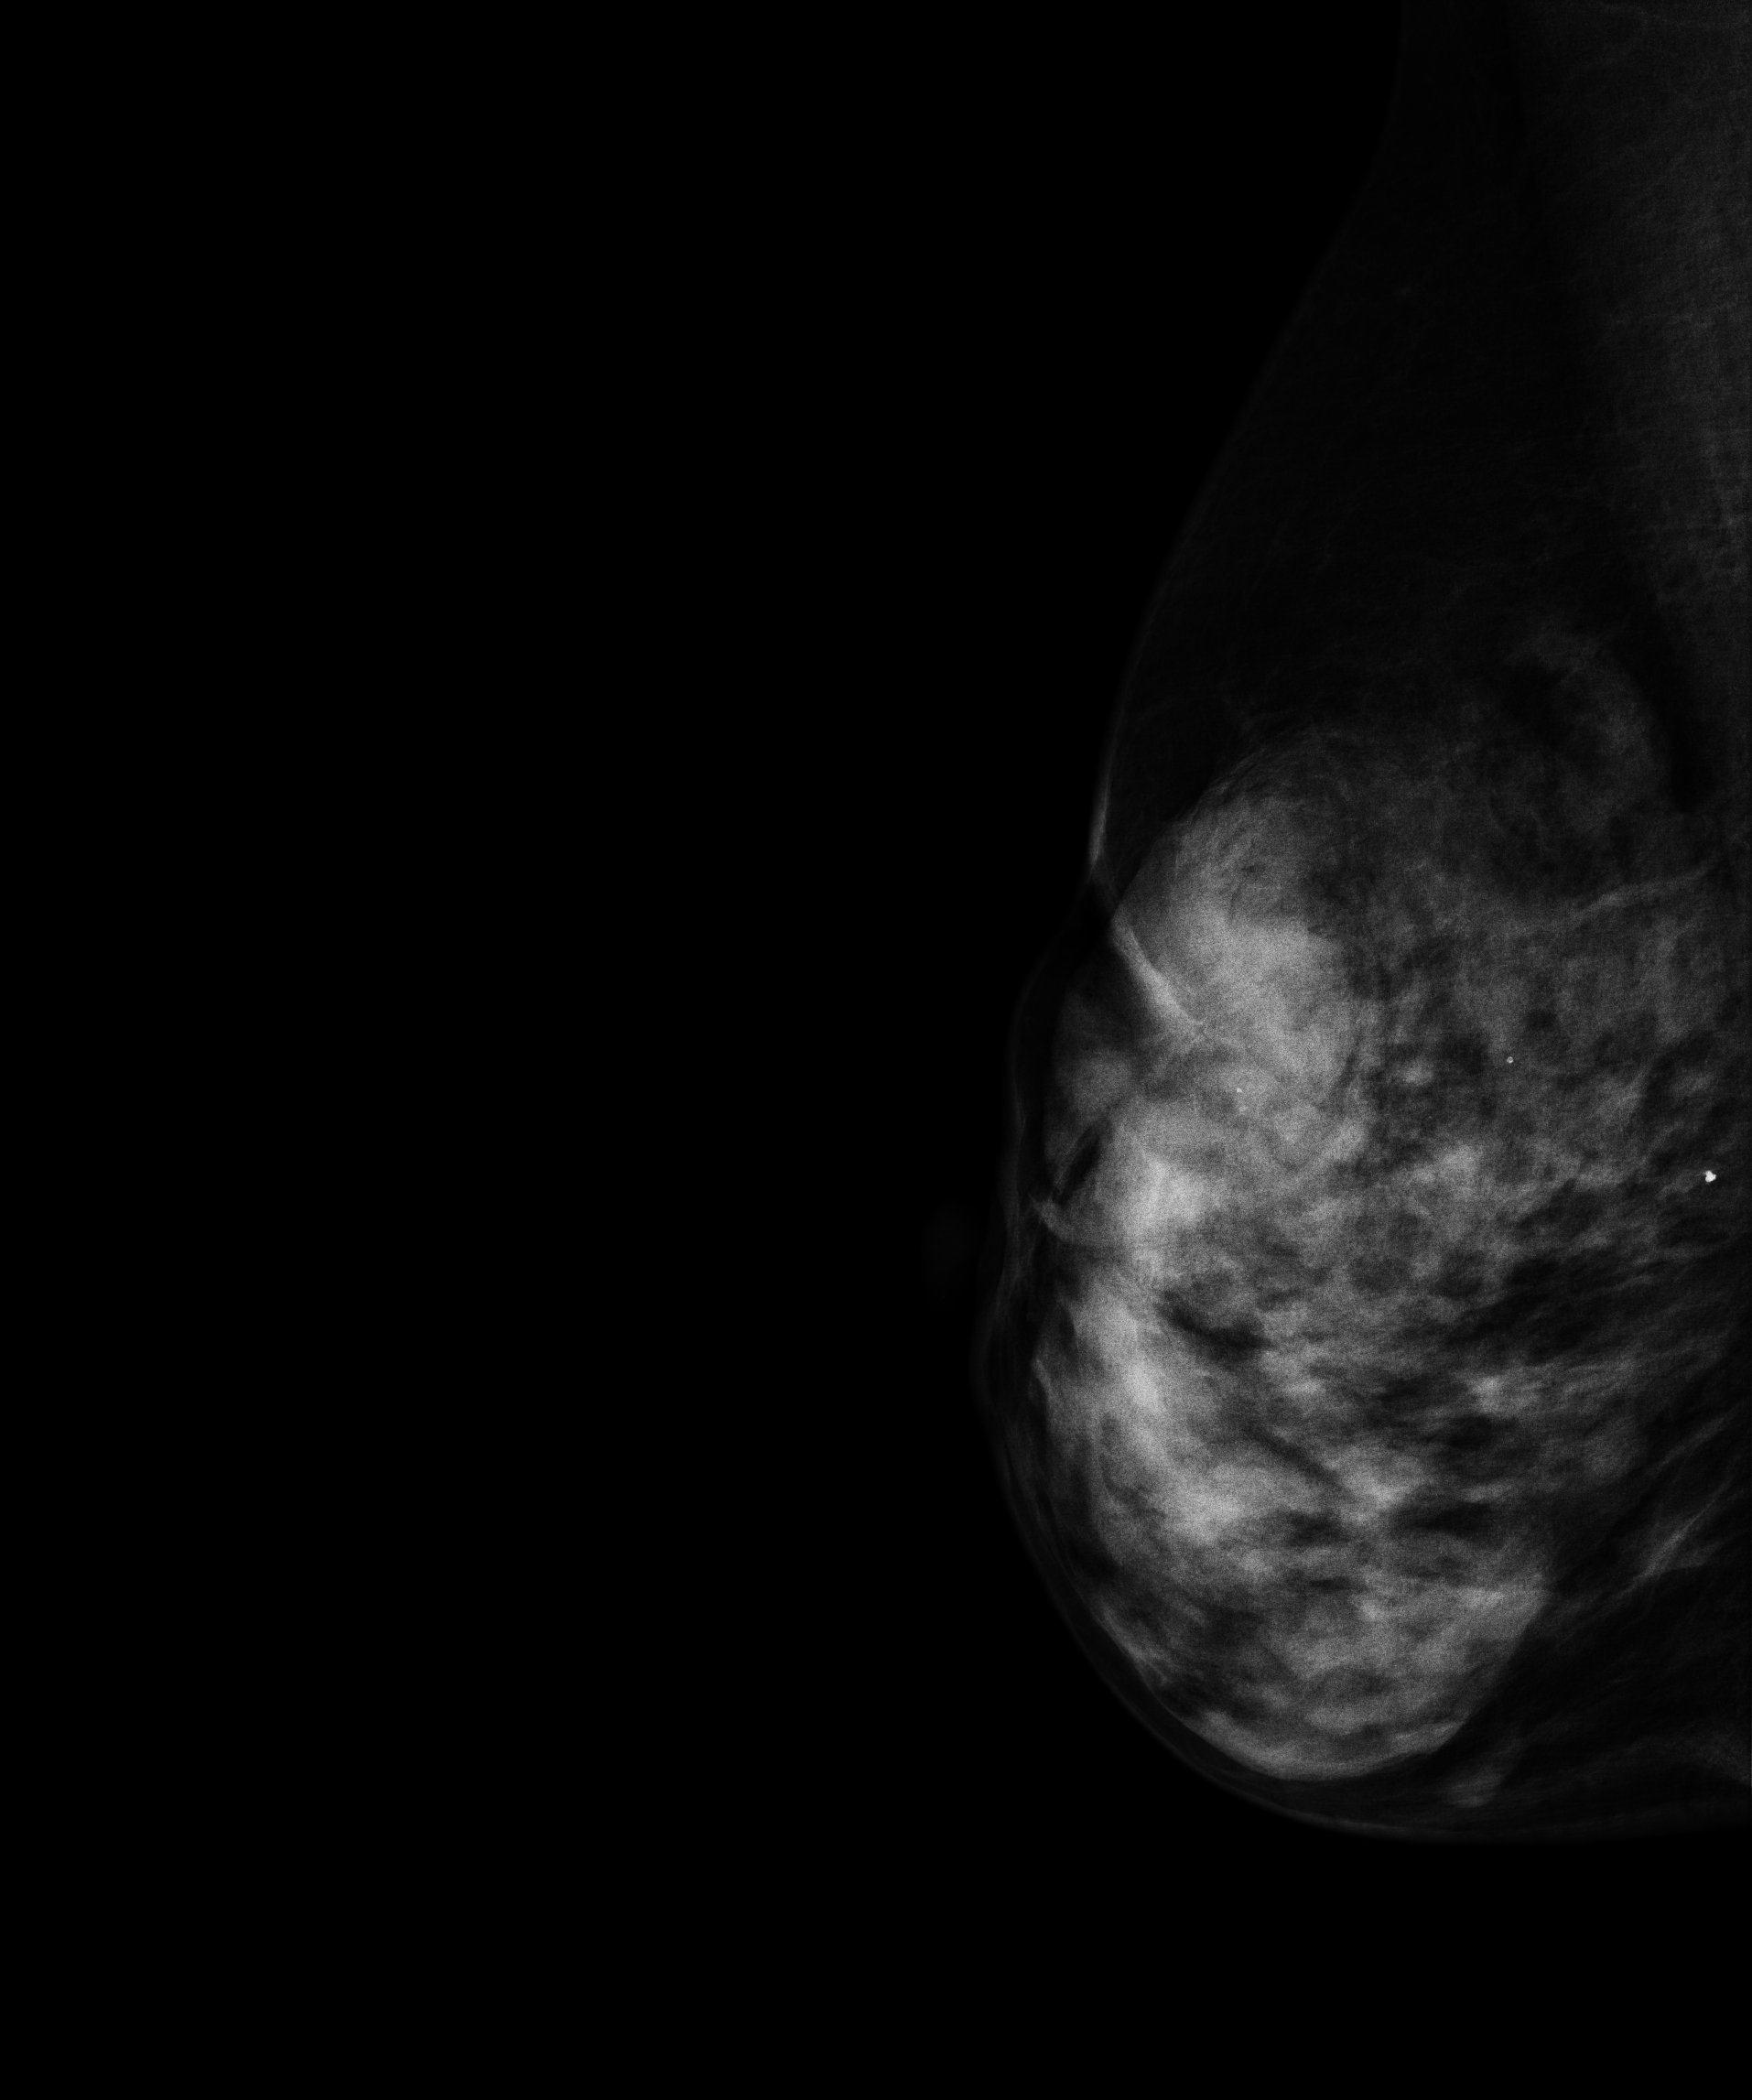
Mammogram — right medio-lateral oblique. 61-year-old patient.
This breast has a mass and calcifications, histologically confirmed malignant. Molecular subtype: luminal A.